Digital mammography. Left breast, MLO projection. 44-year-old patient.
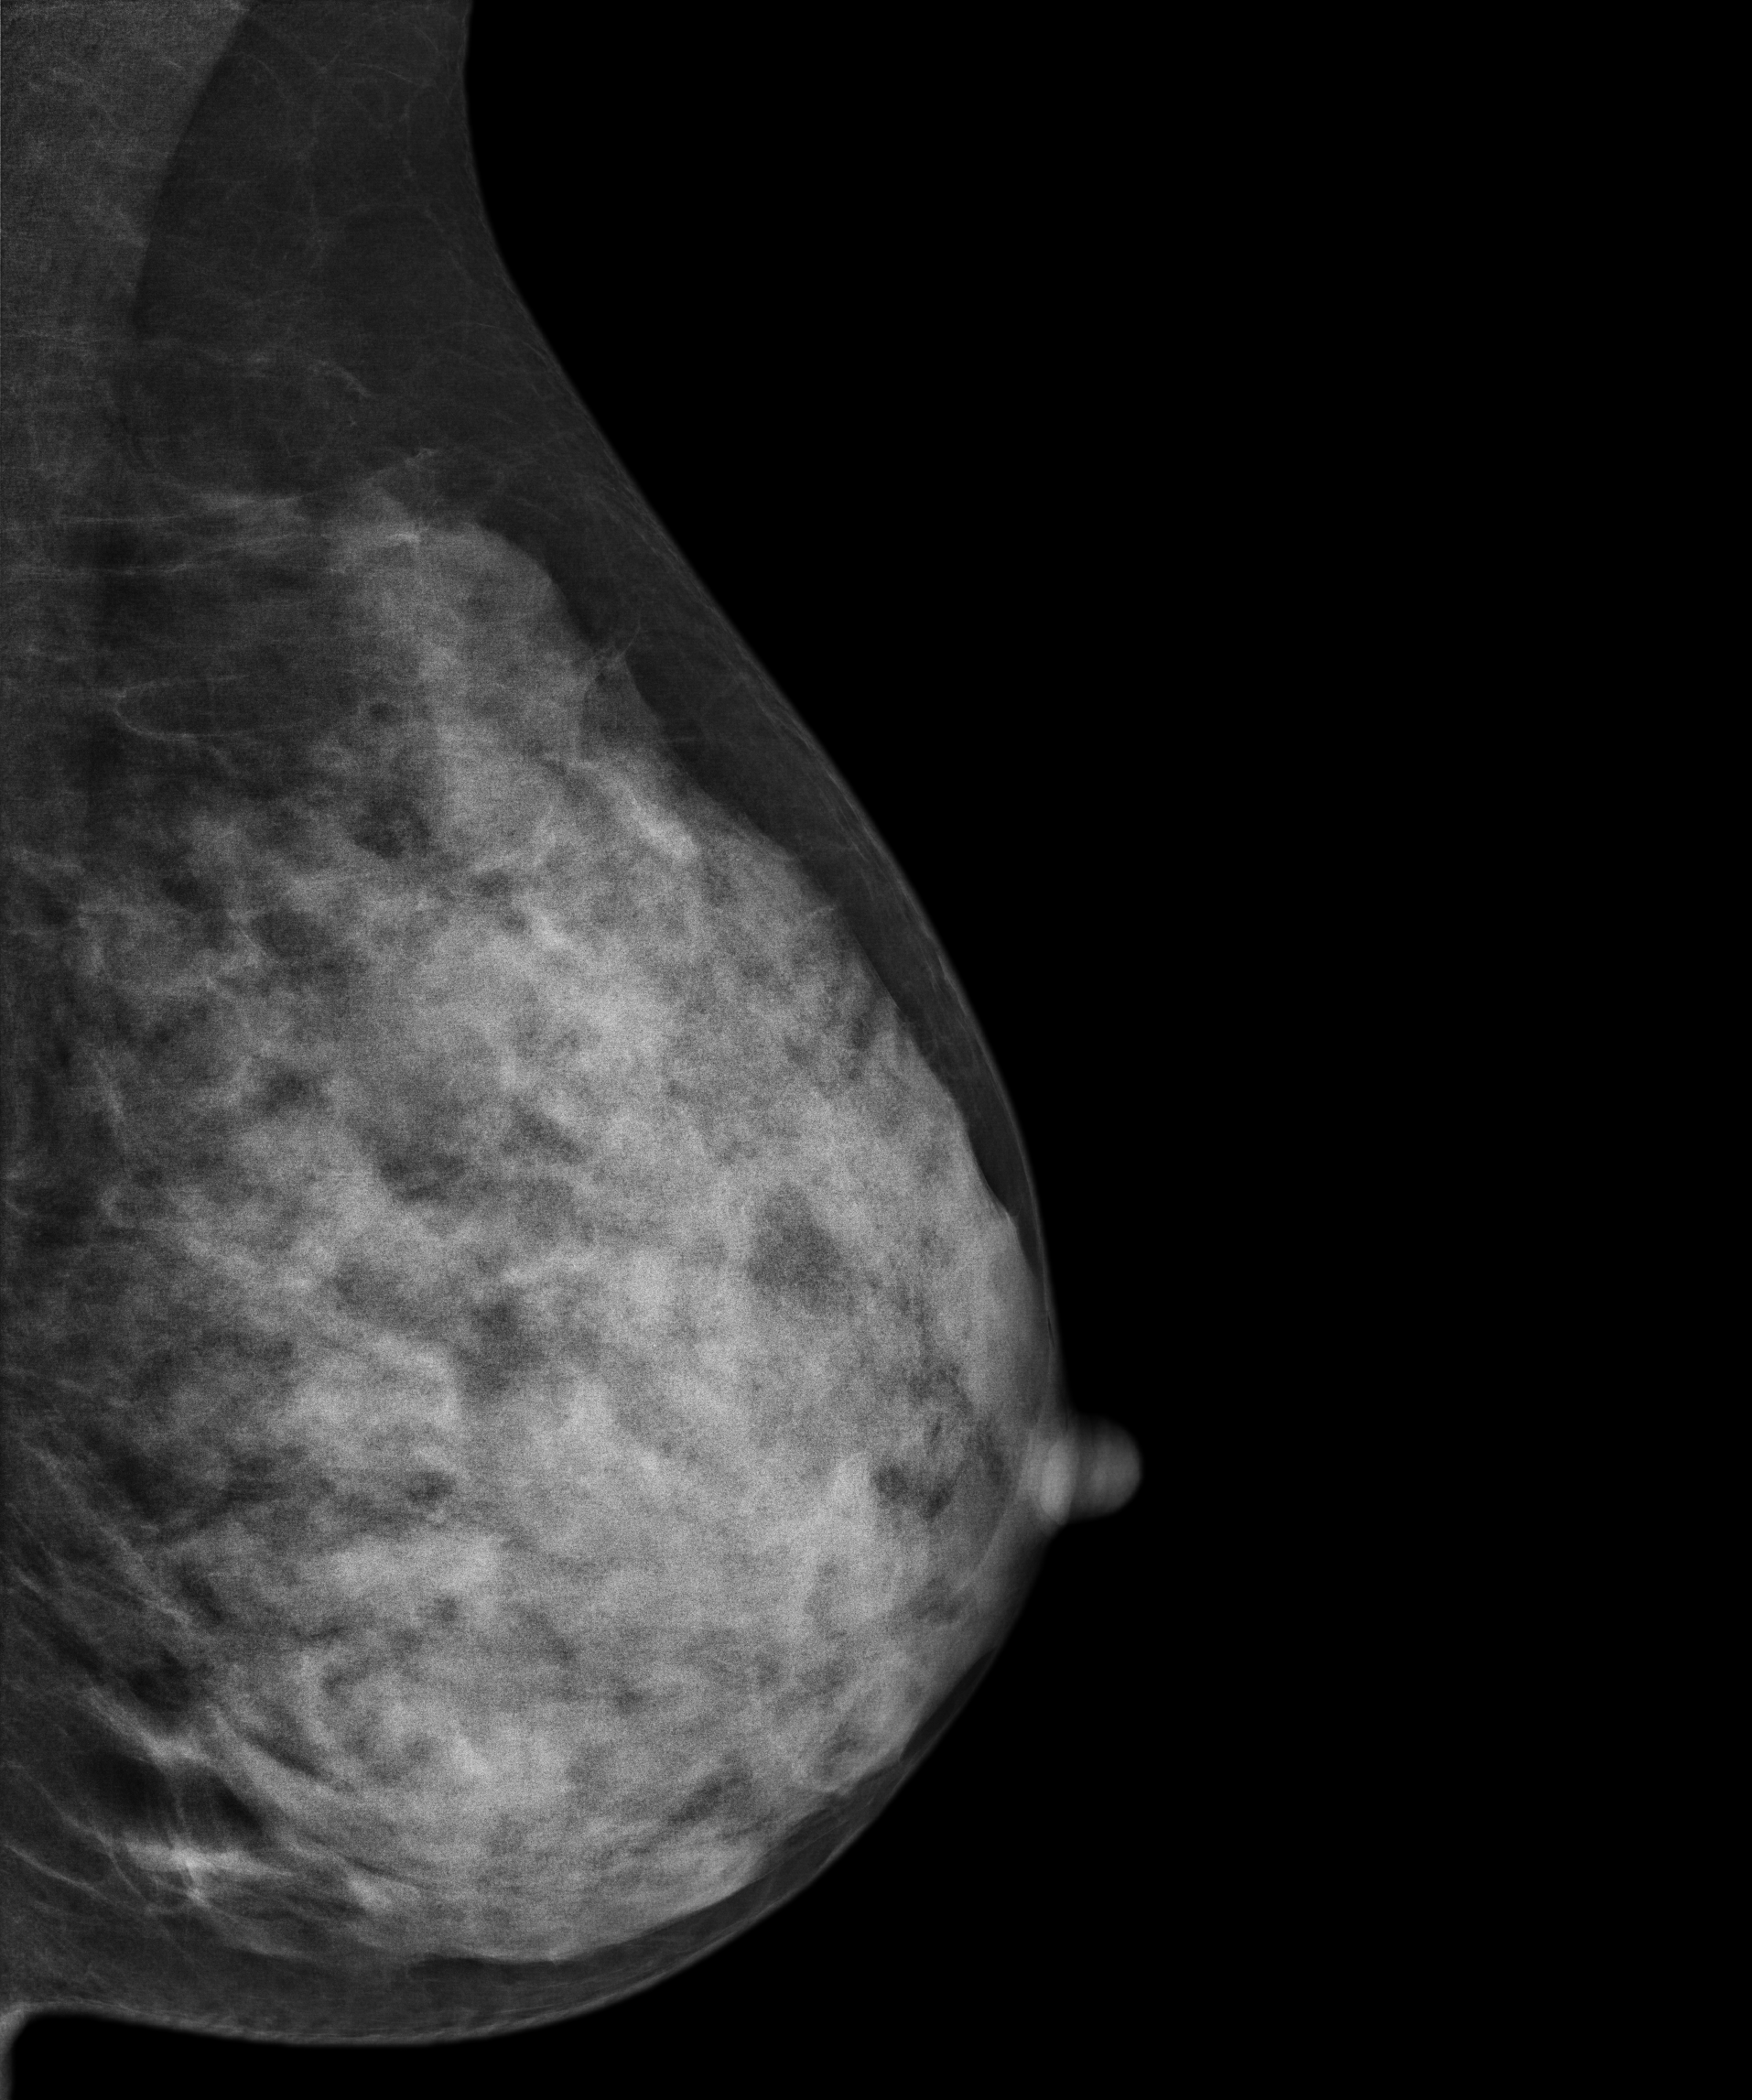
Contralateral breast — no documented abnormality on this side.